Mammogram, left breast, MLO view. Patient age 62.
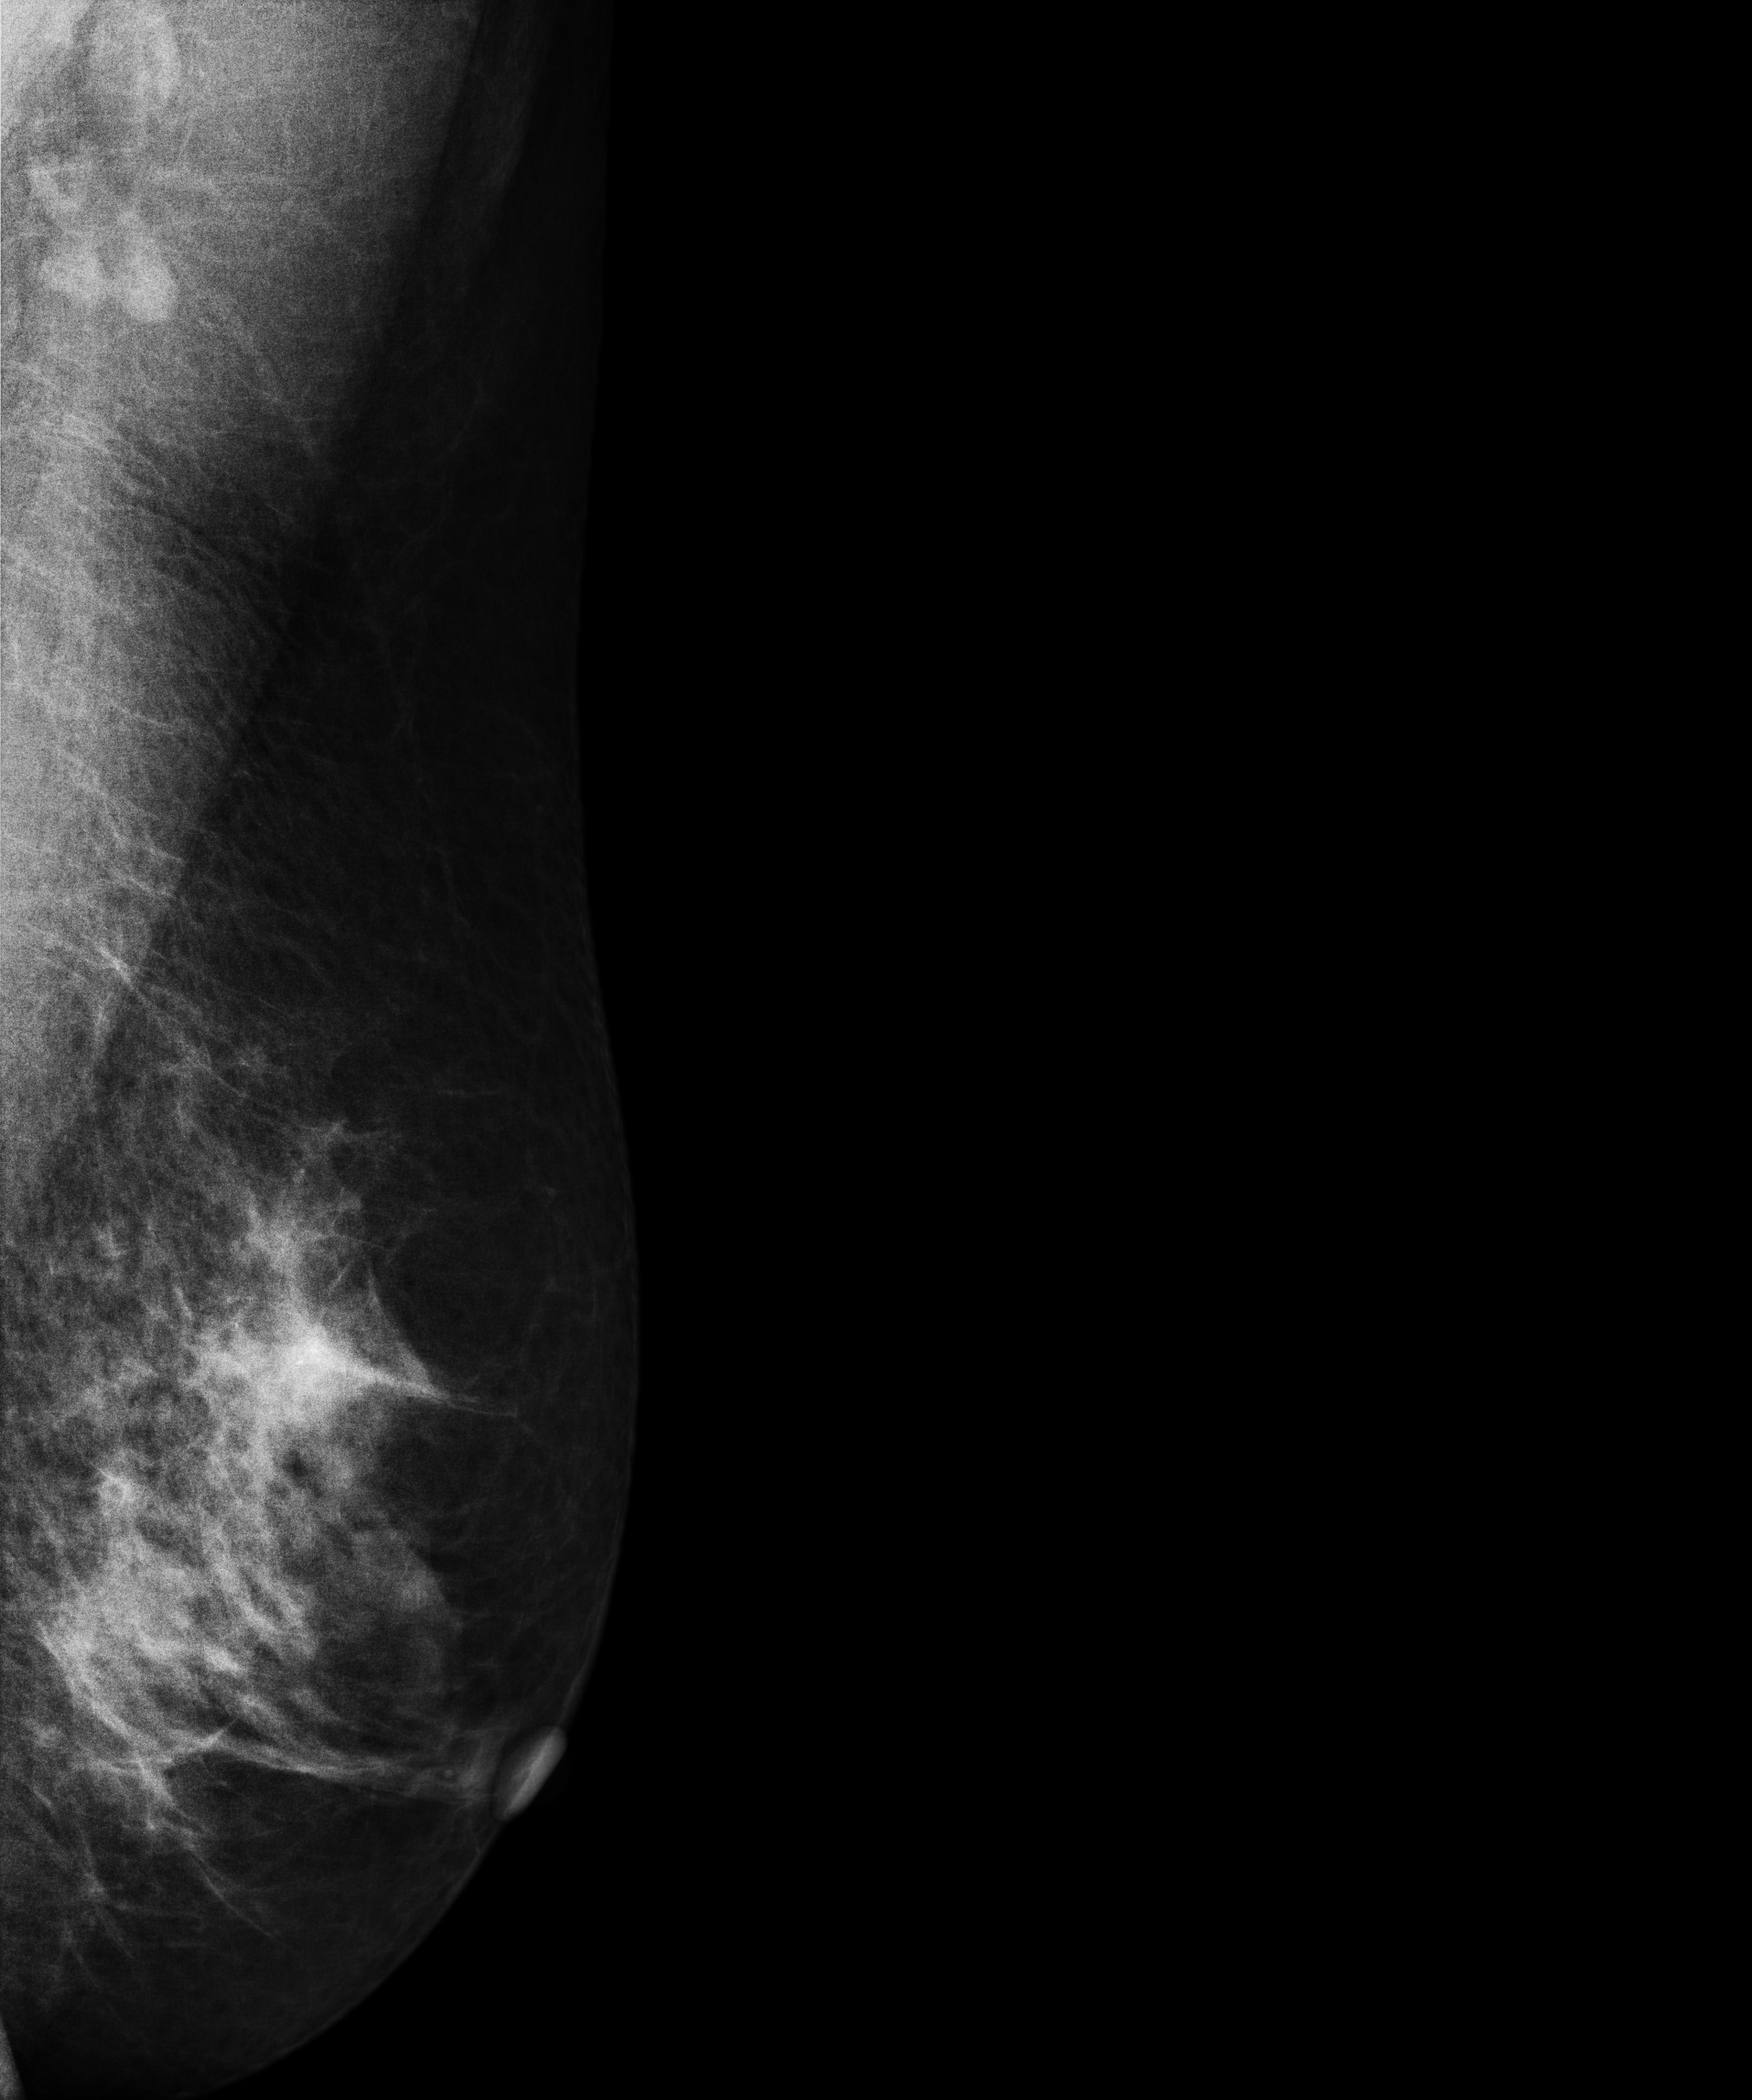
This breast has a mass and calcifications, histologically confirmed malignant. Molecular subtype: HER2-enriched.